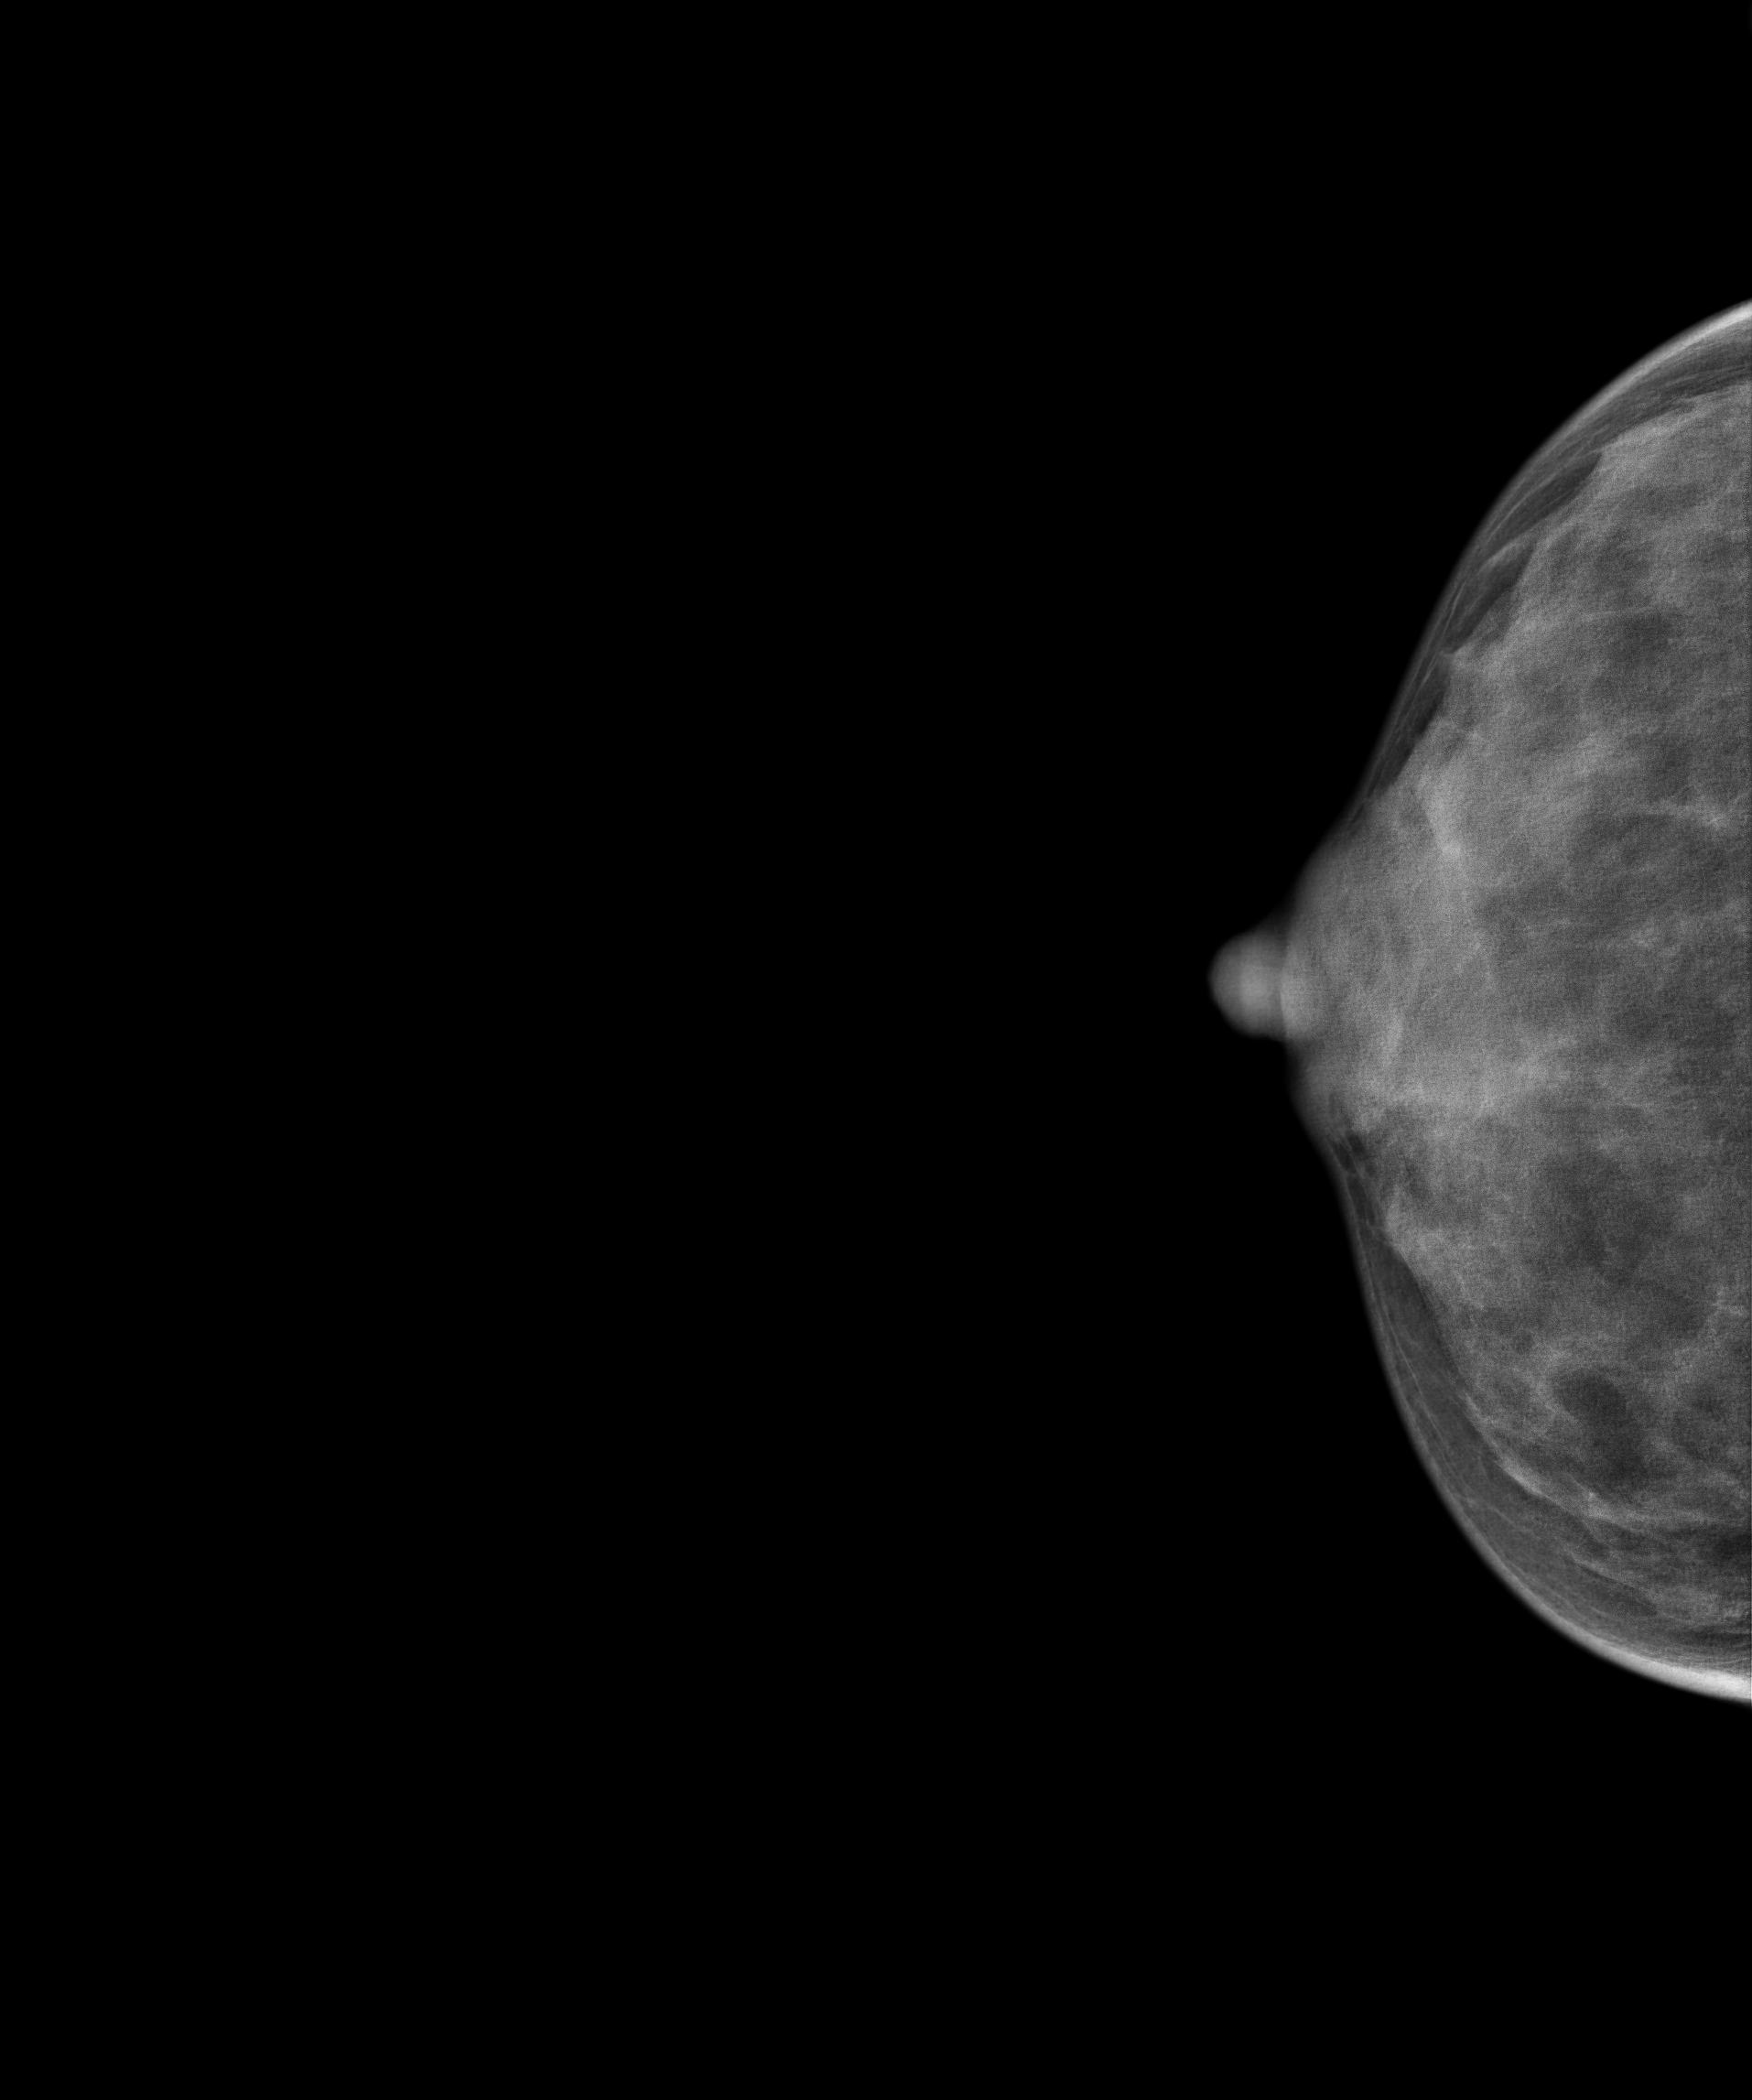
Mammogram — right CC. Patient age 33.
This breast has a mass, pathology-confirmed malignant. Molecular subtype: triple-negative.